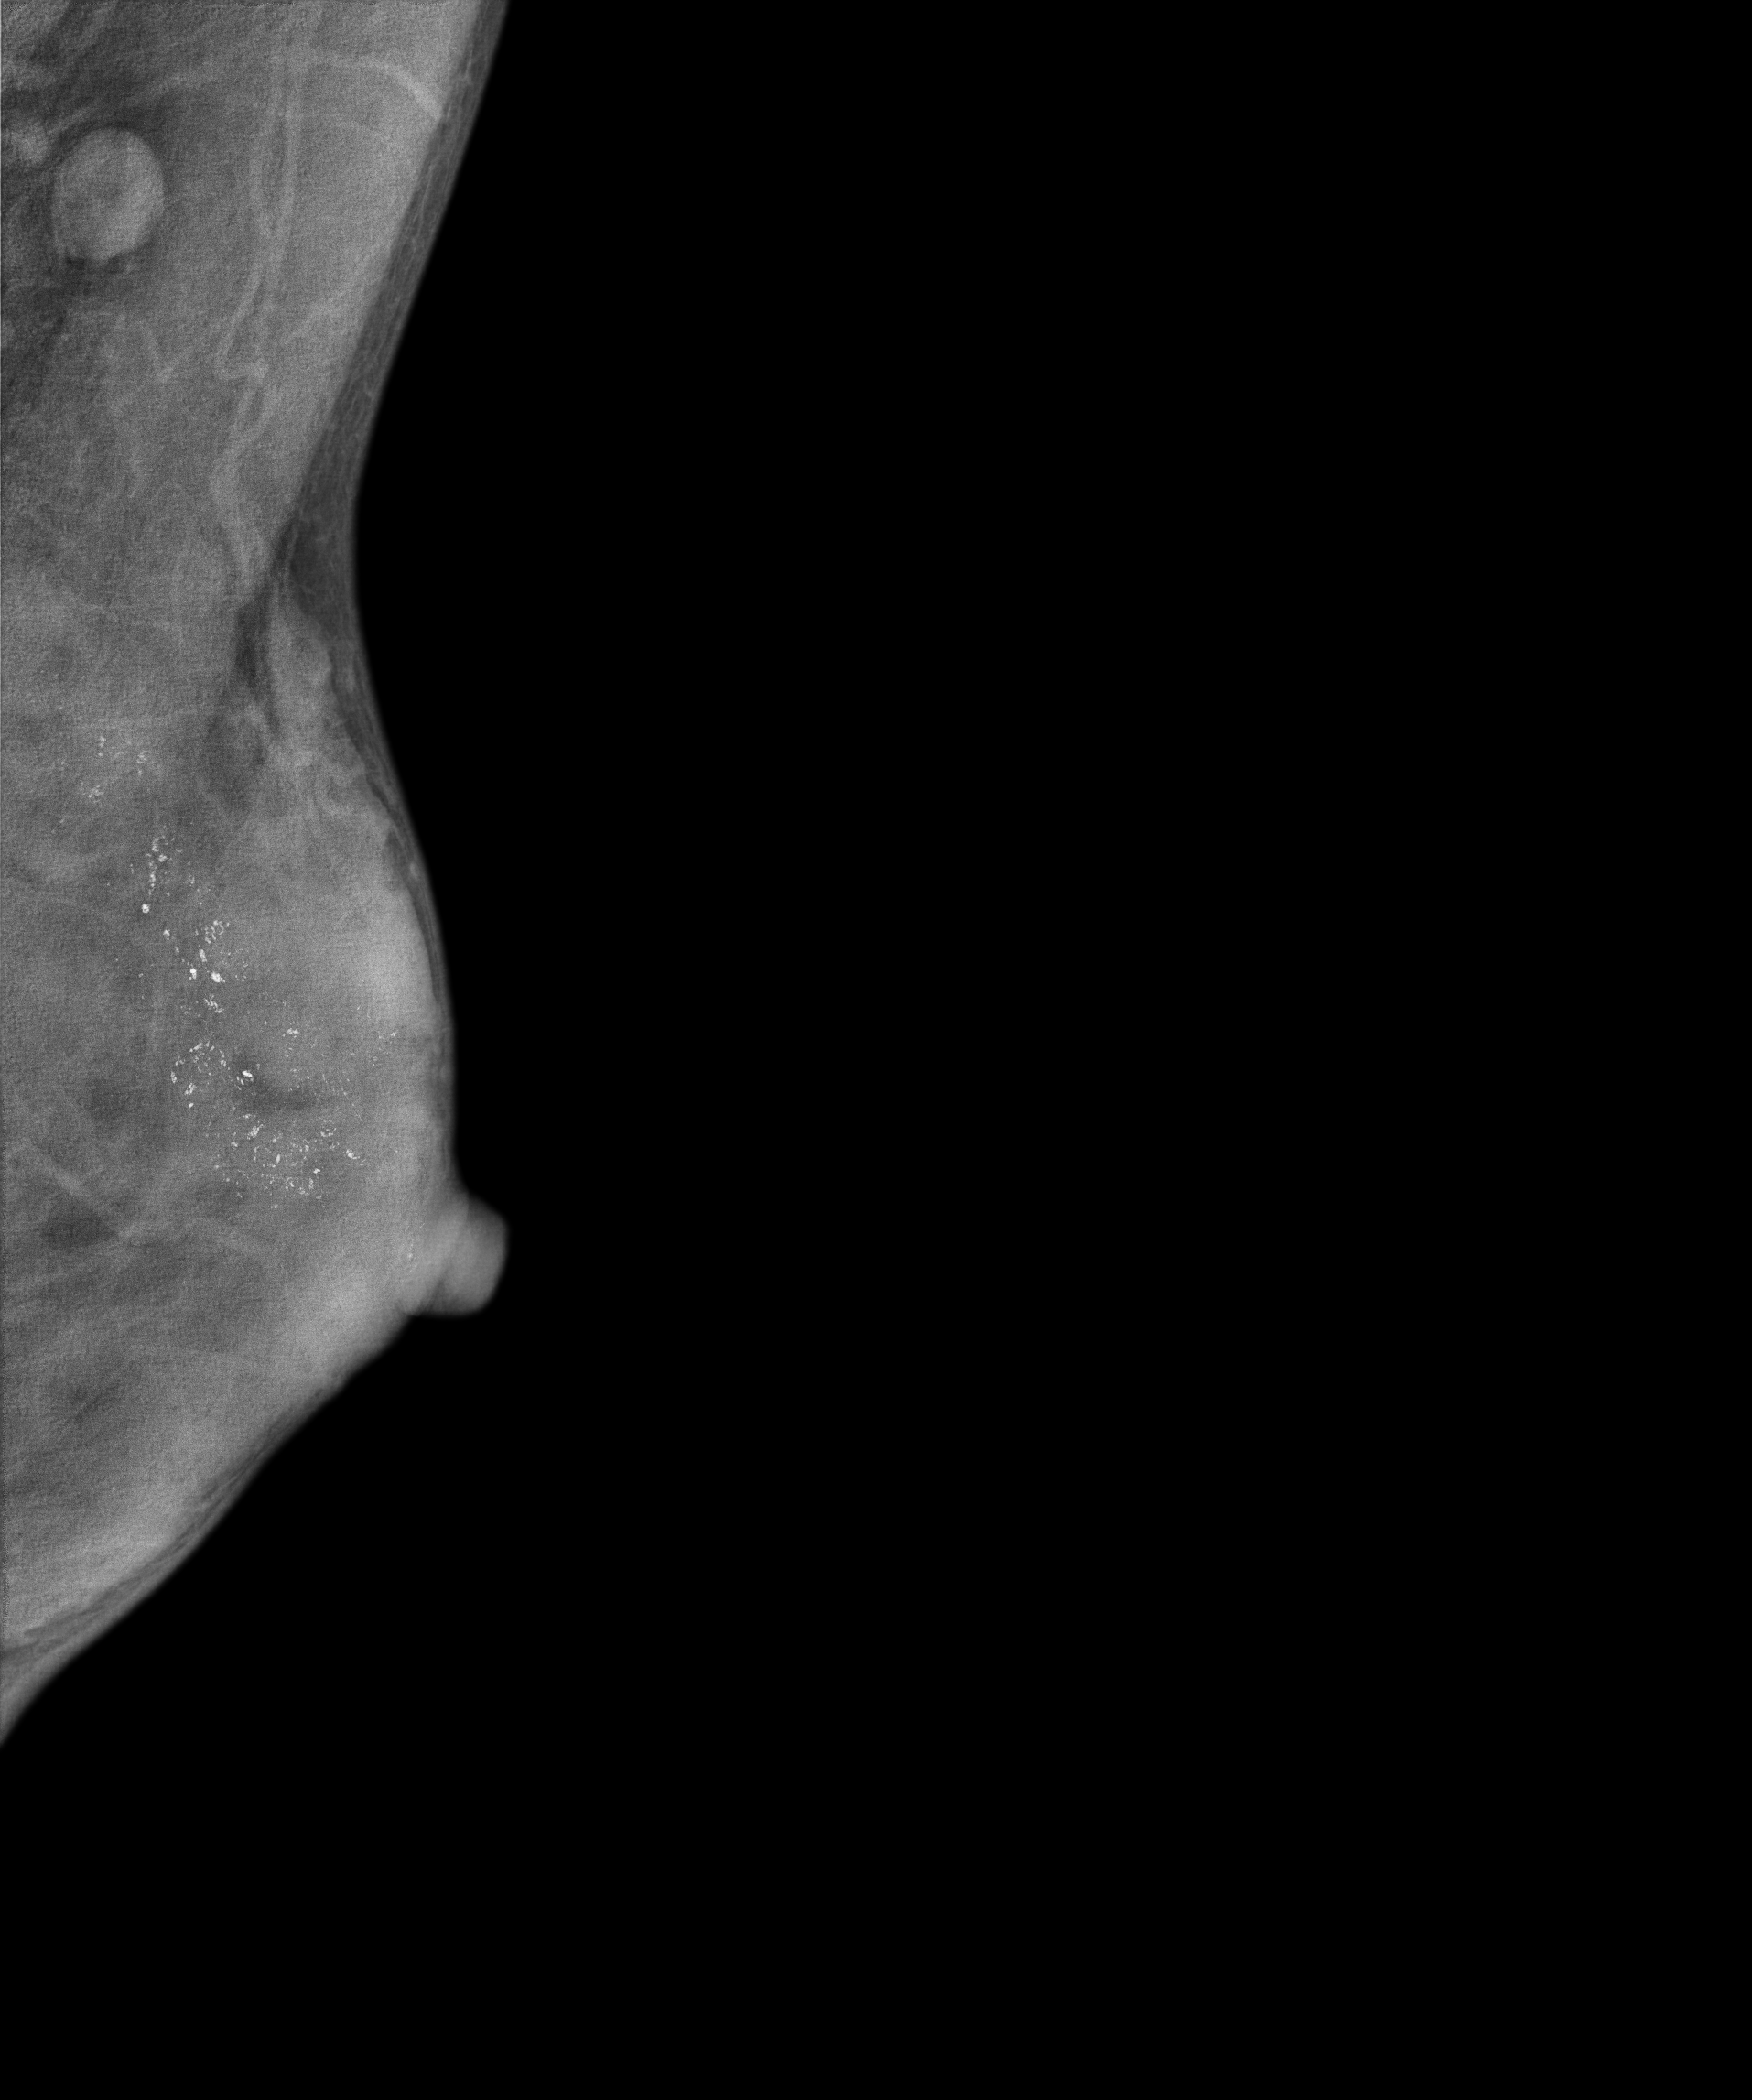
Mammogram, left breast, MLO view. 33 y/o patient.
This breast has calcifications, biopsy-proven malignant. Molecular subtype: luminal B.